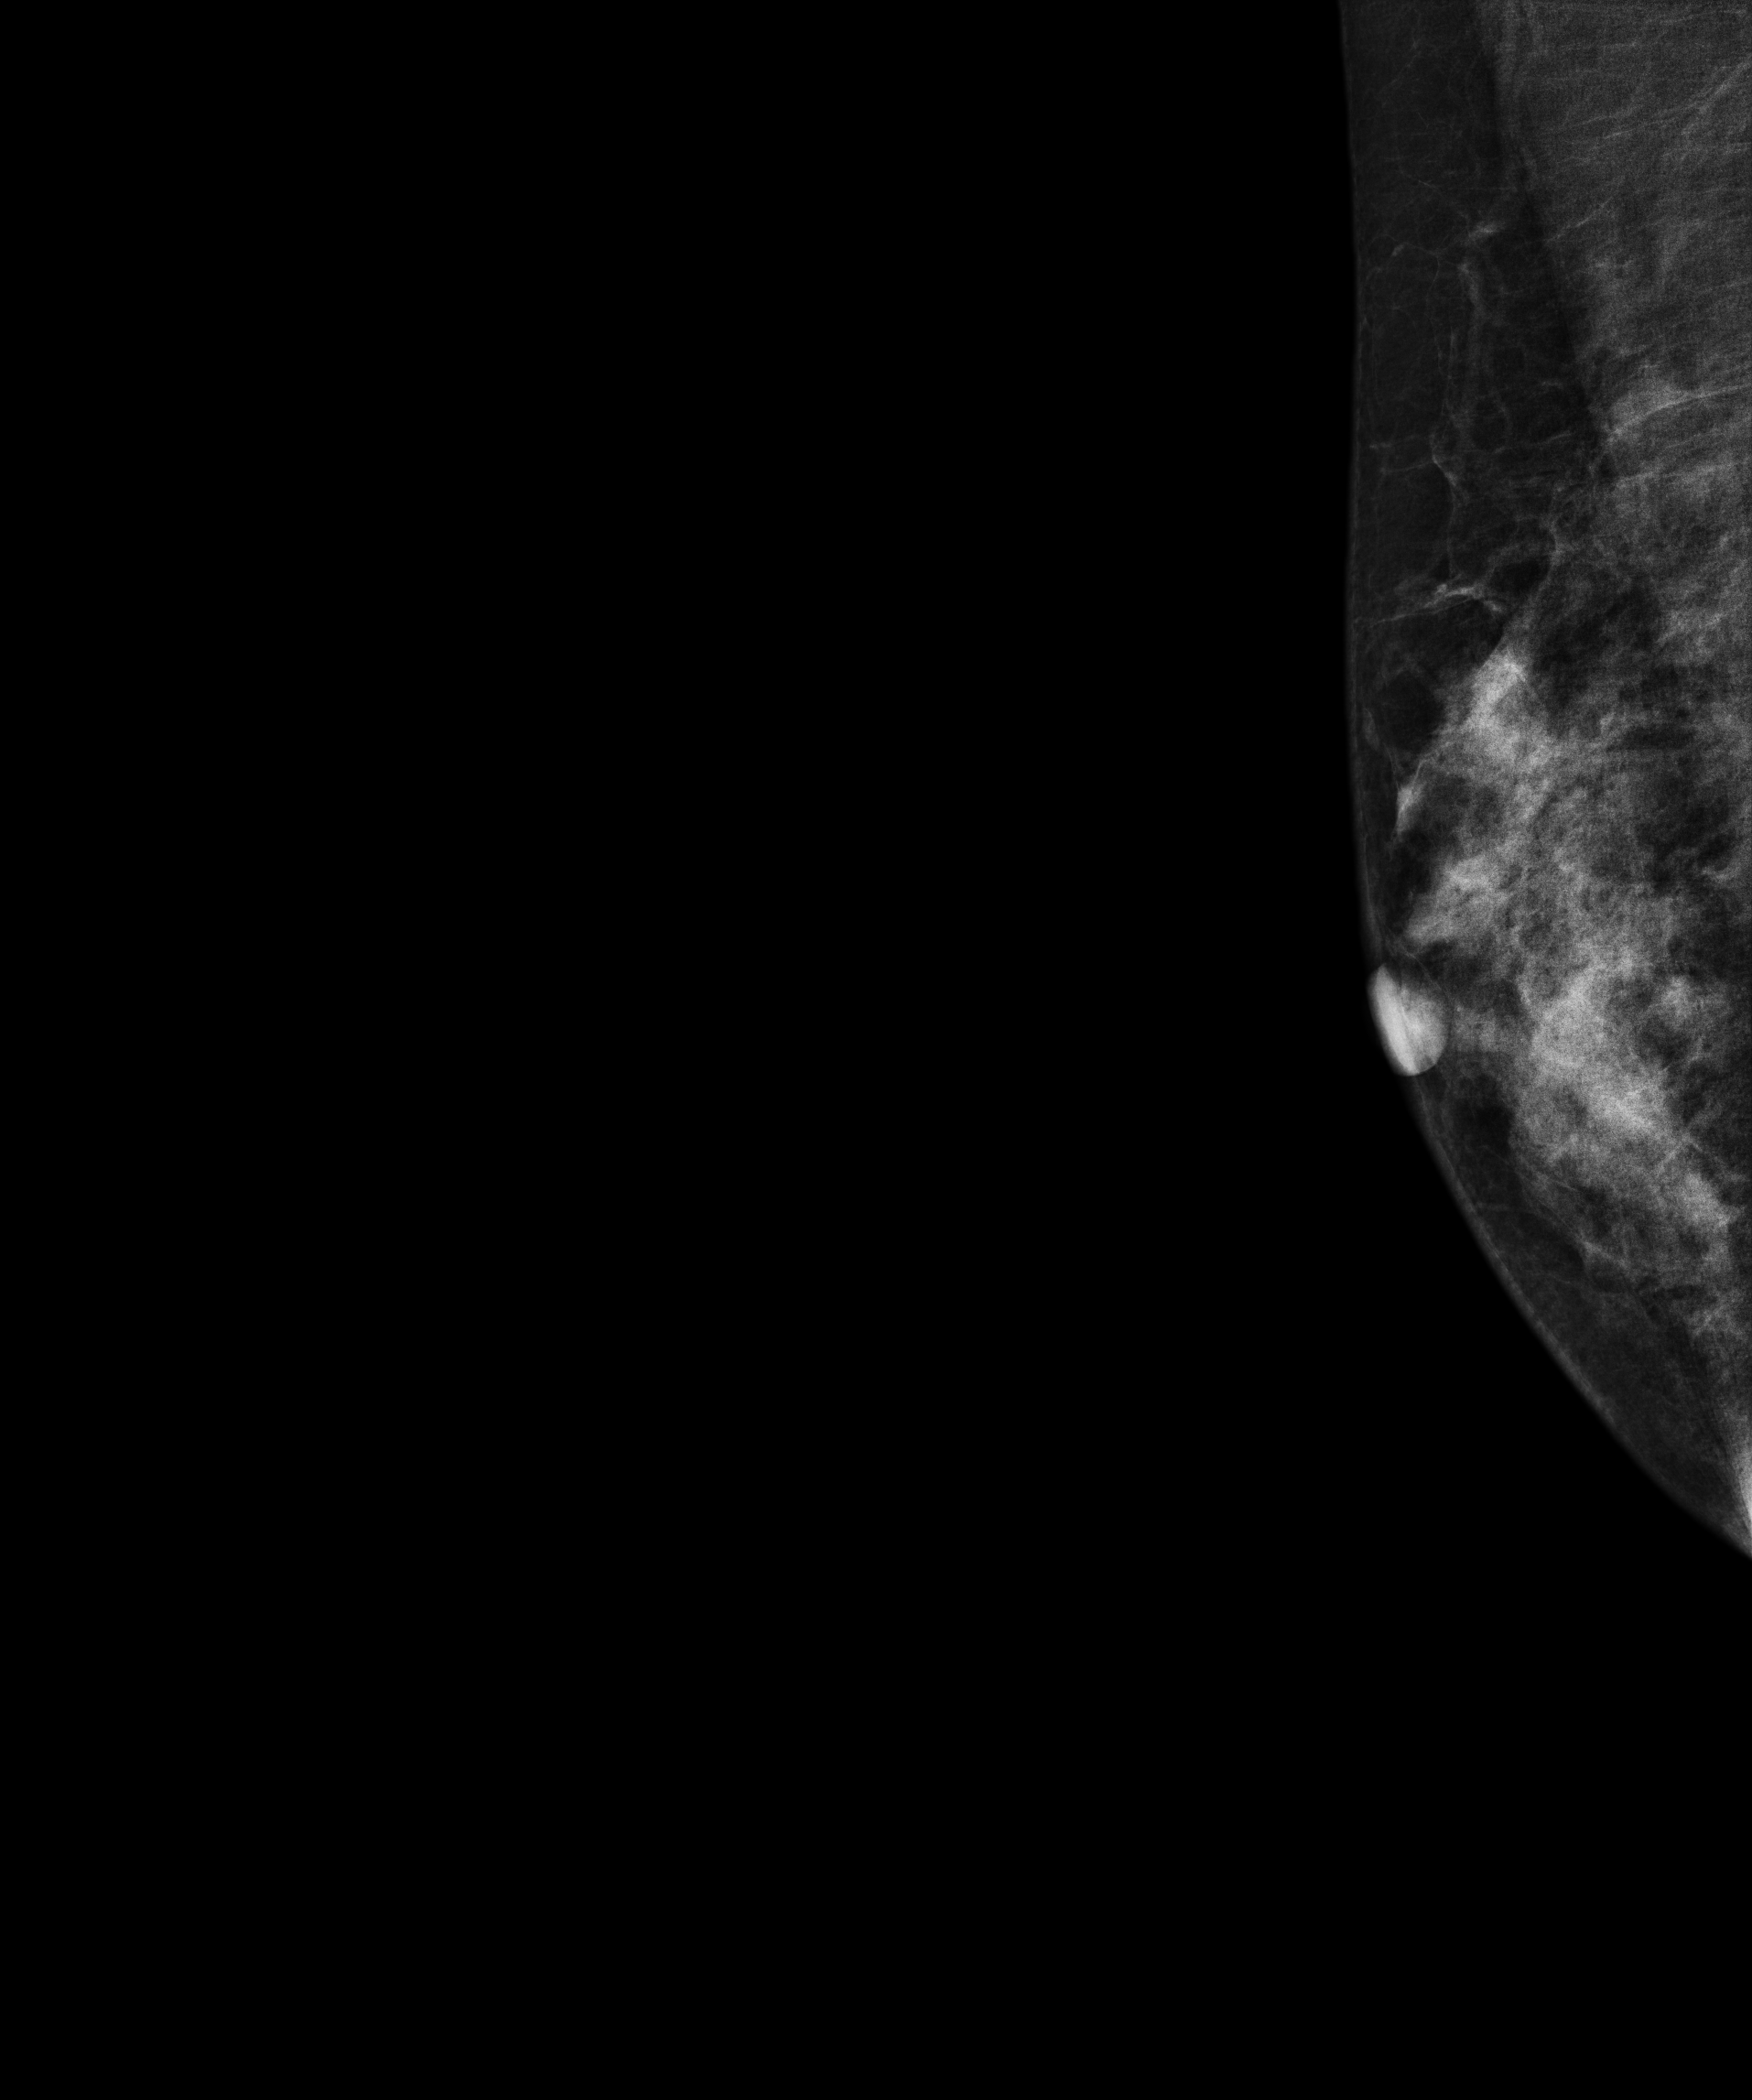
Mammogram — right MLO. 41 y/o patient.
Contralateral breast — no documented abnormality on this side.